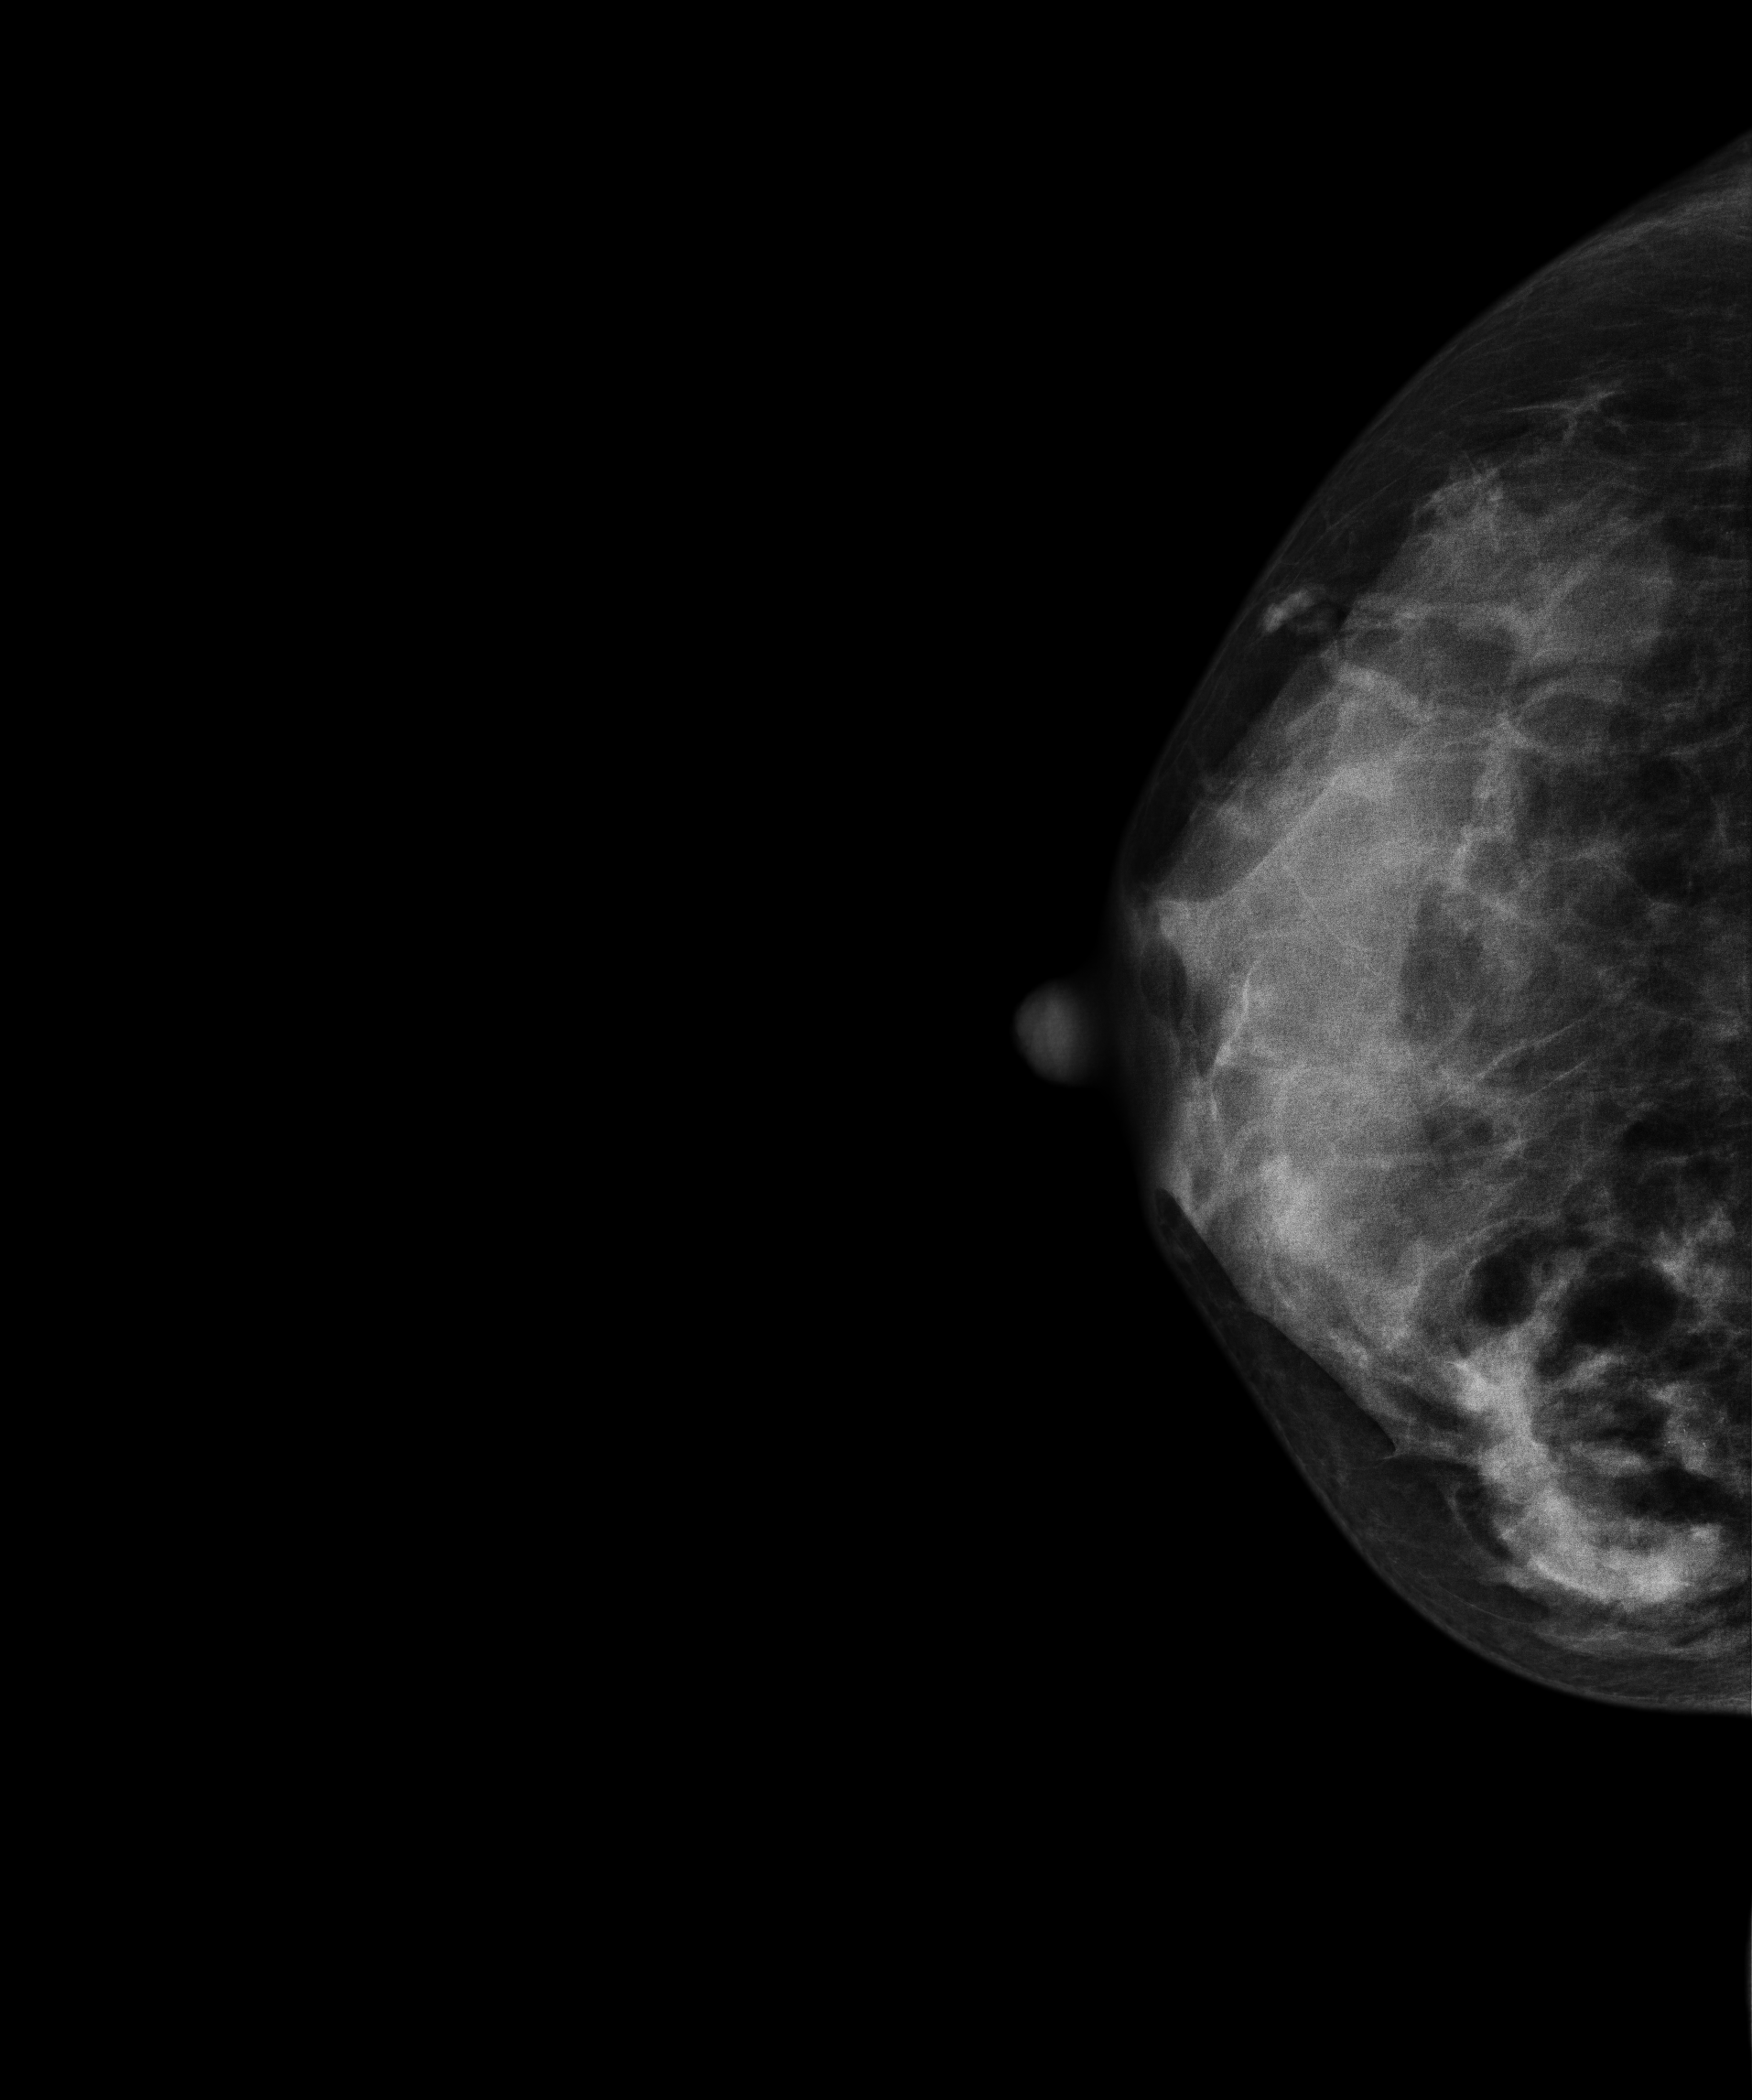
Right-breast mammogram, CC. Patient age 45.
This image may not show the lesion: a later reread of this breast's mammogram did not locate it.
This breast has a mass, biopsy-proven malignant.